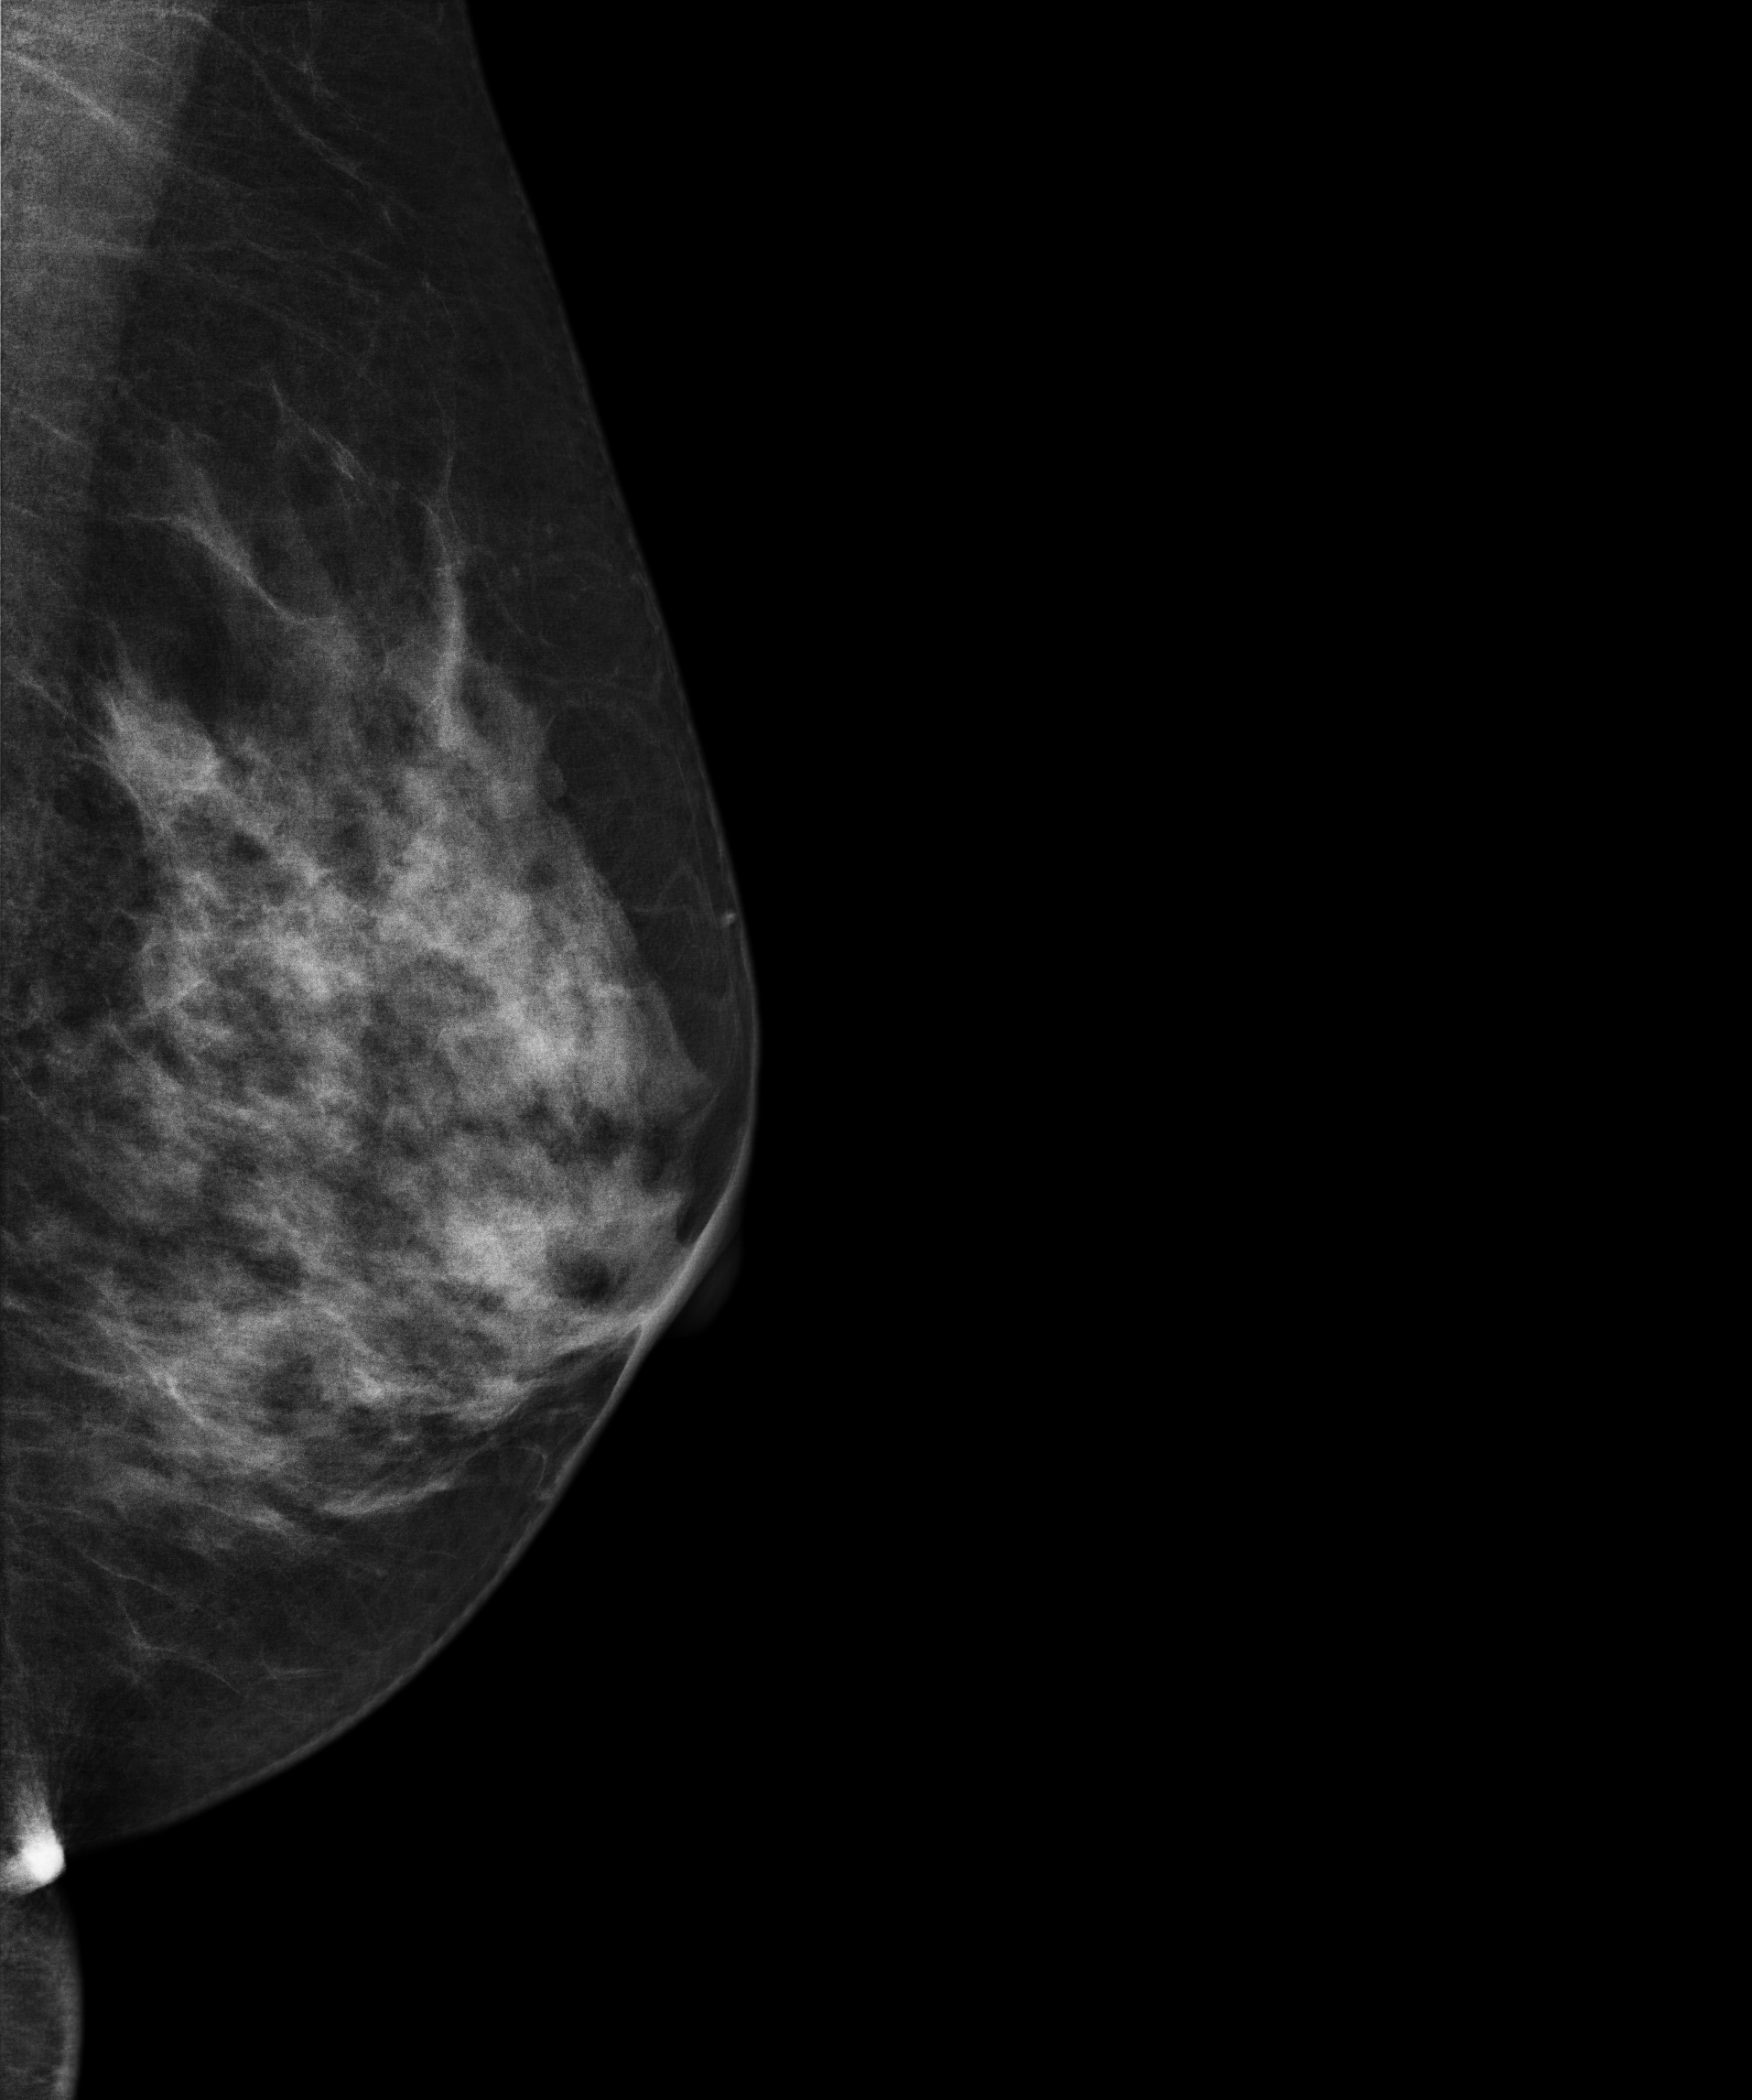
Mammogram — left medio-lateral oblique. Patient age 49.
Contralateral breast — no documented abnormality on this side.